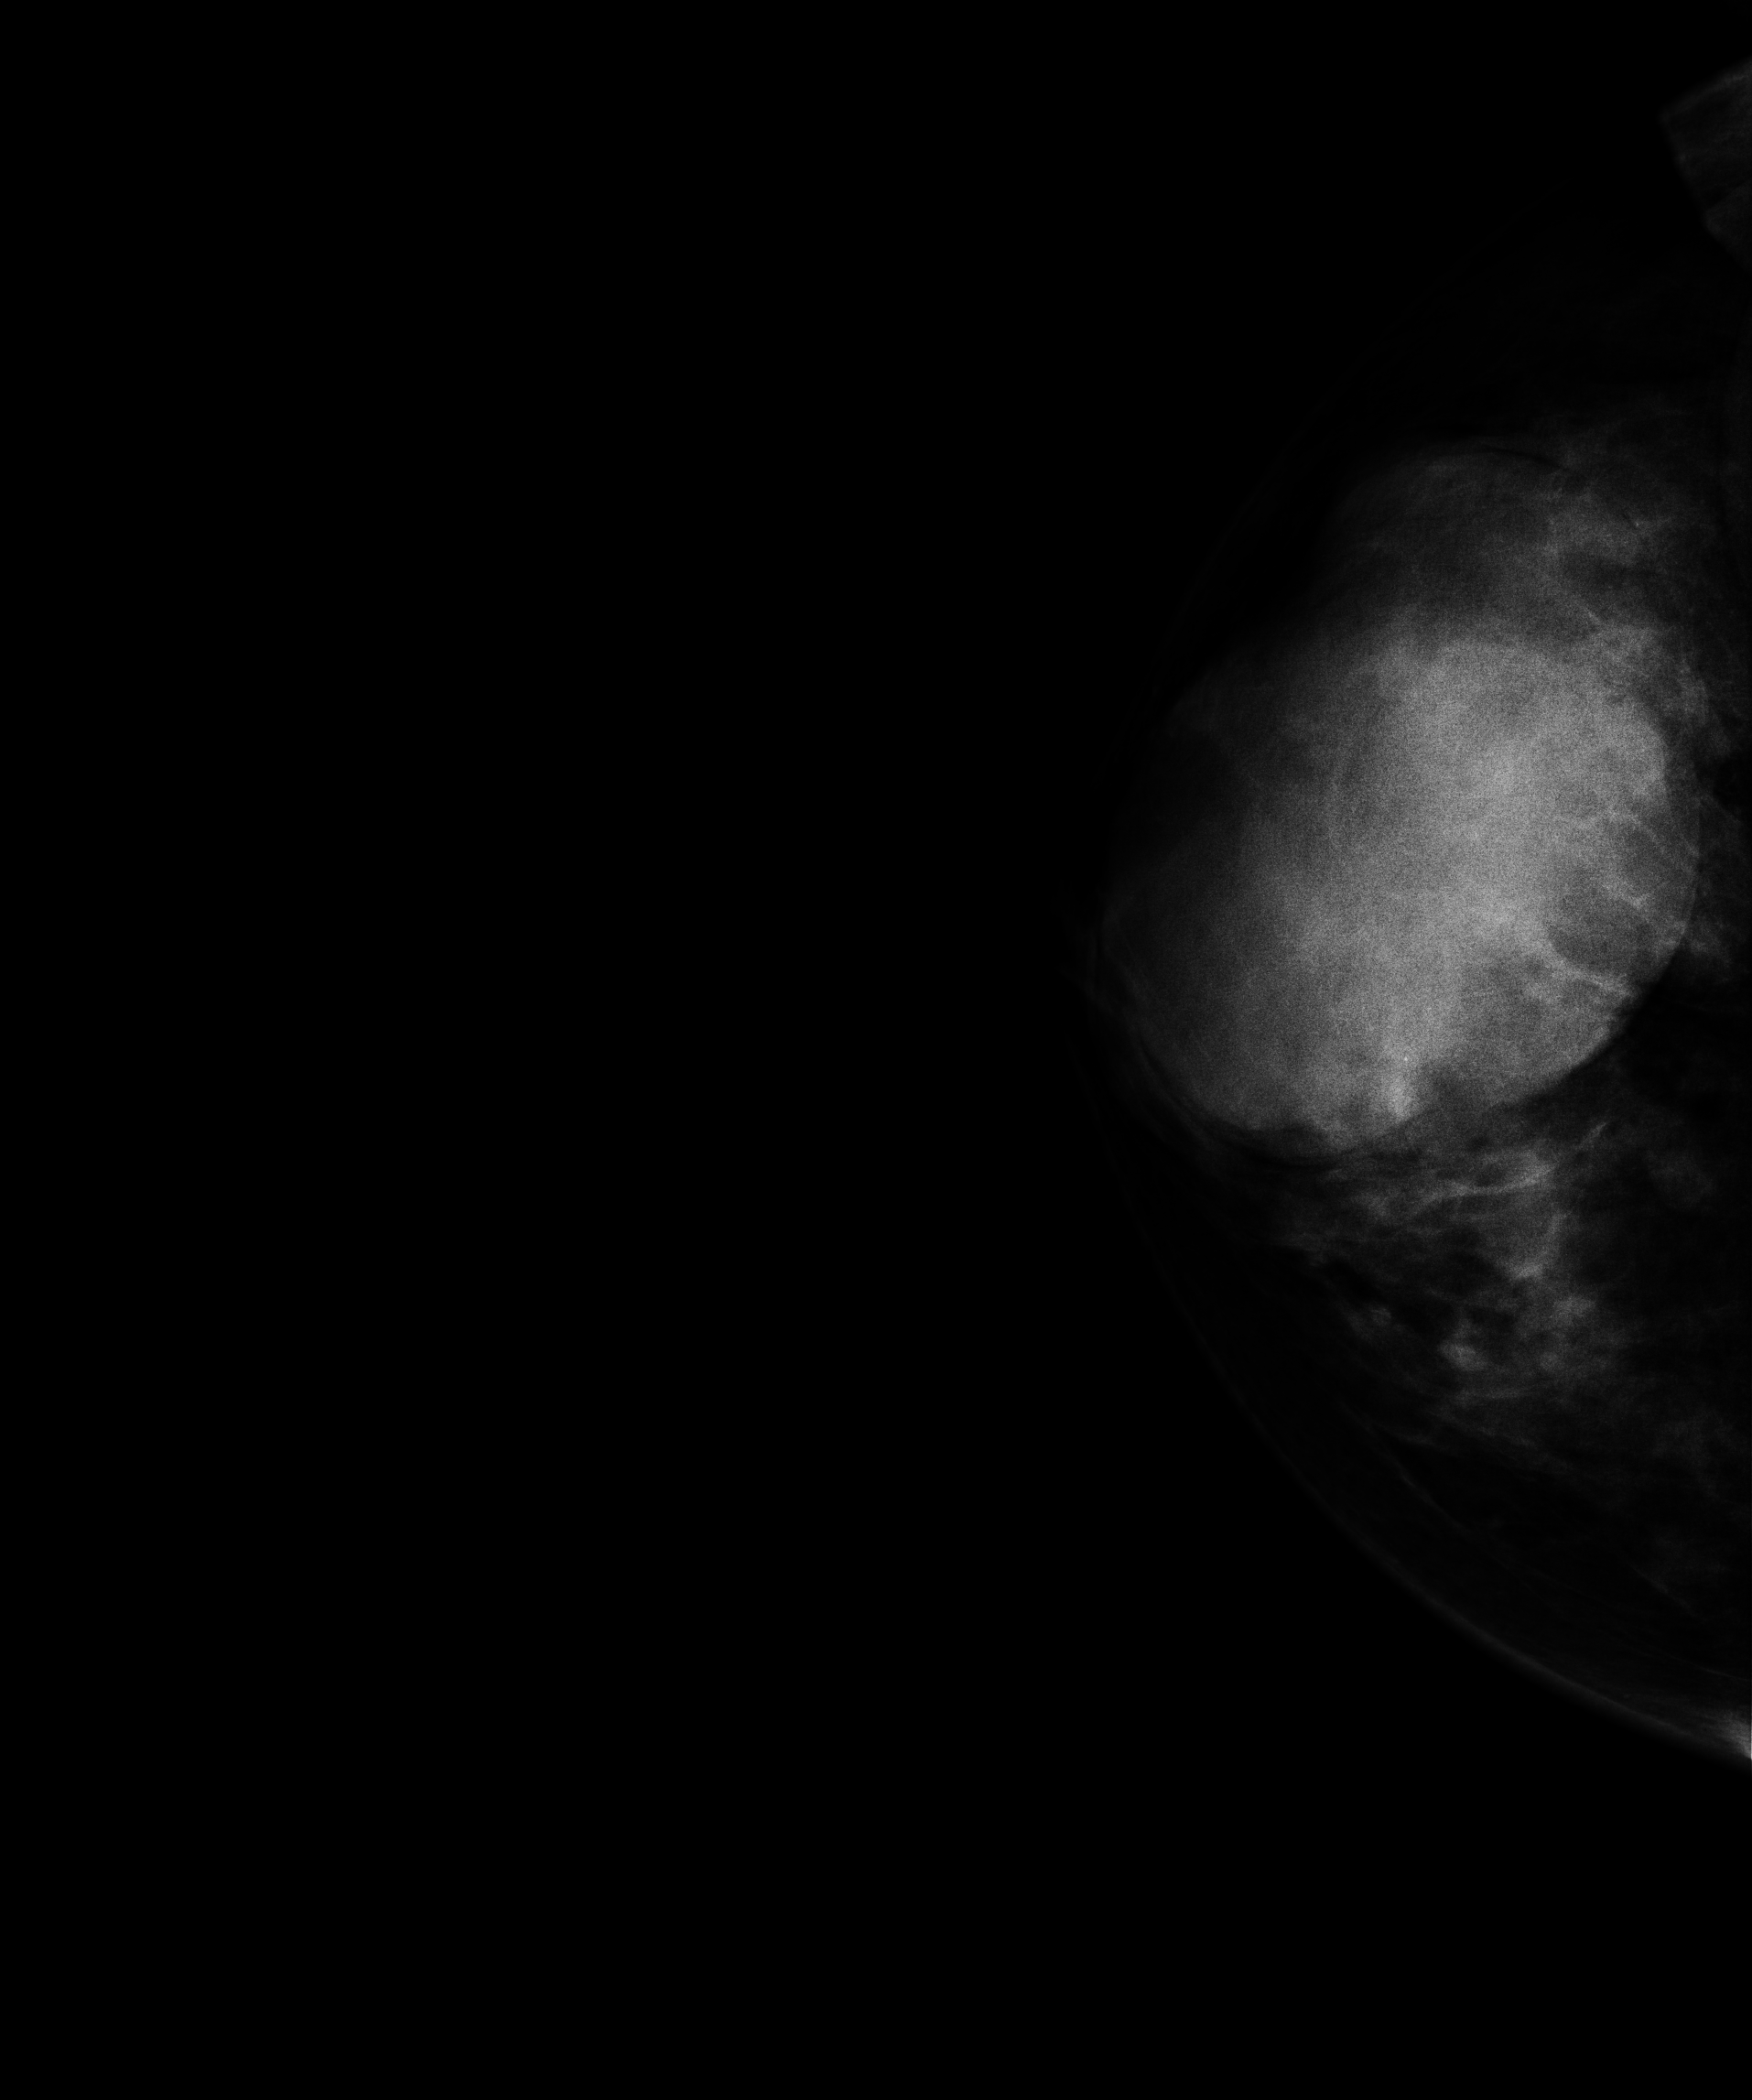
MLO mammogram of the right breast. 47-year-old patient.
This breast has a mass, histologically confirmed benign.